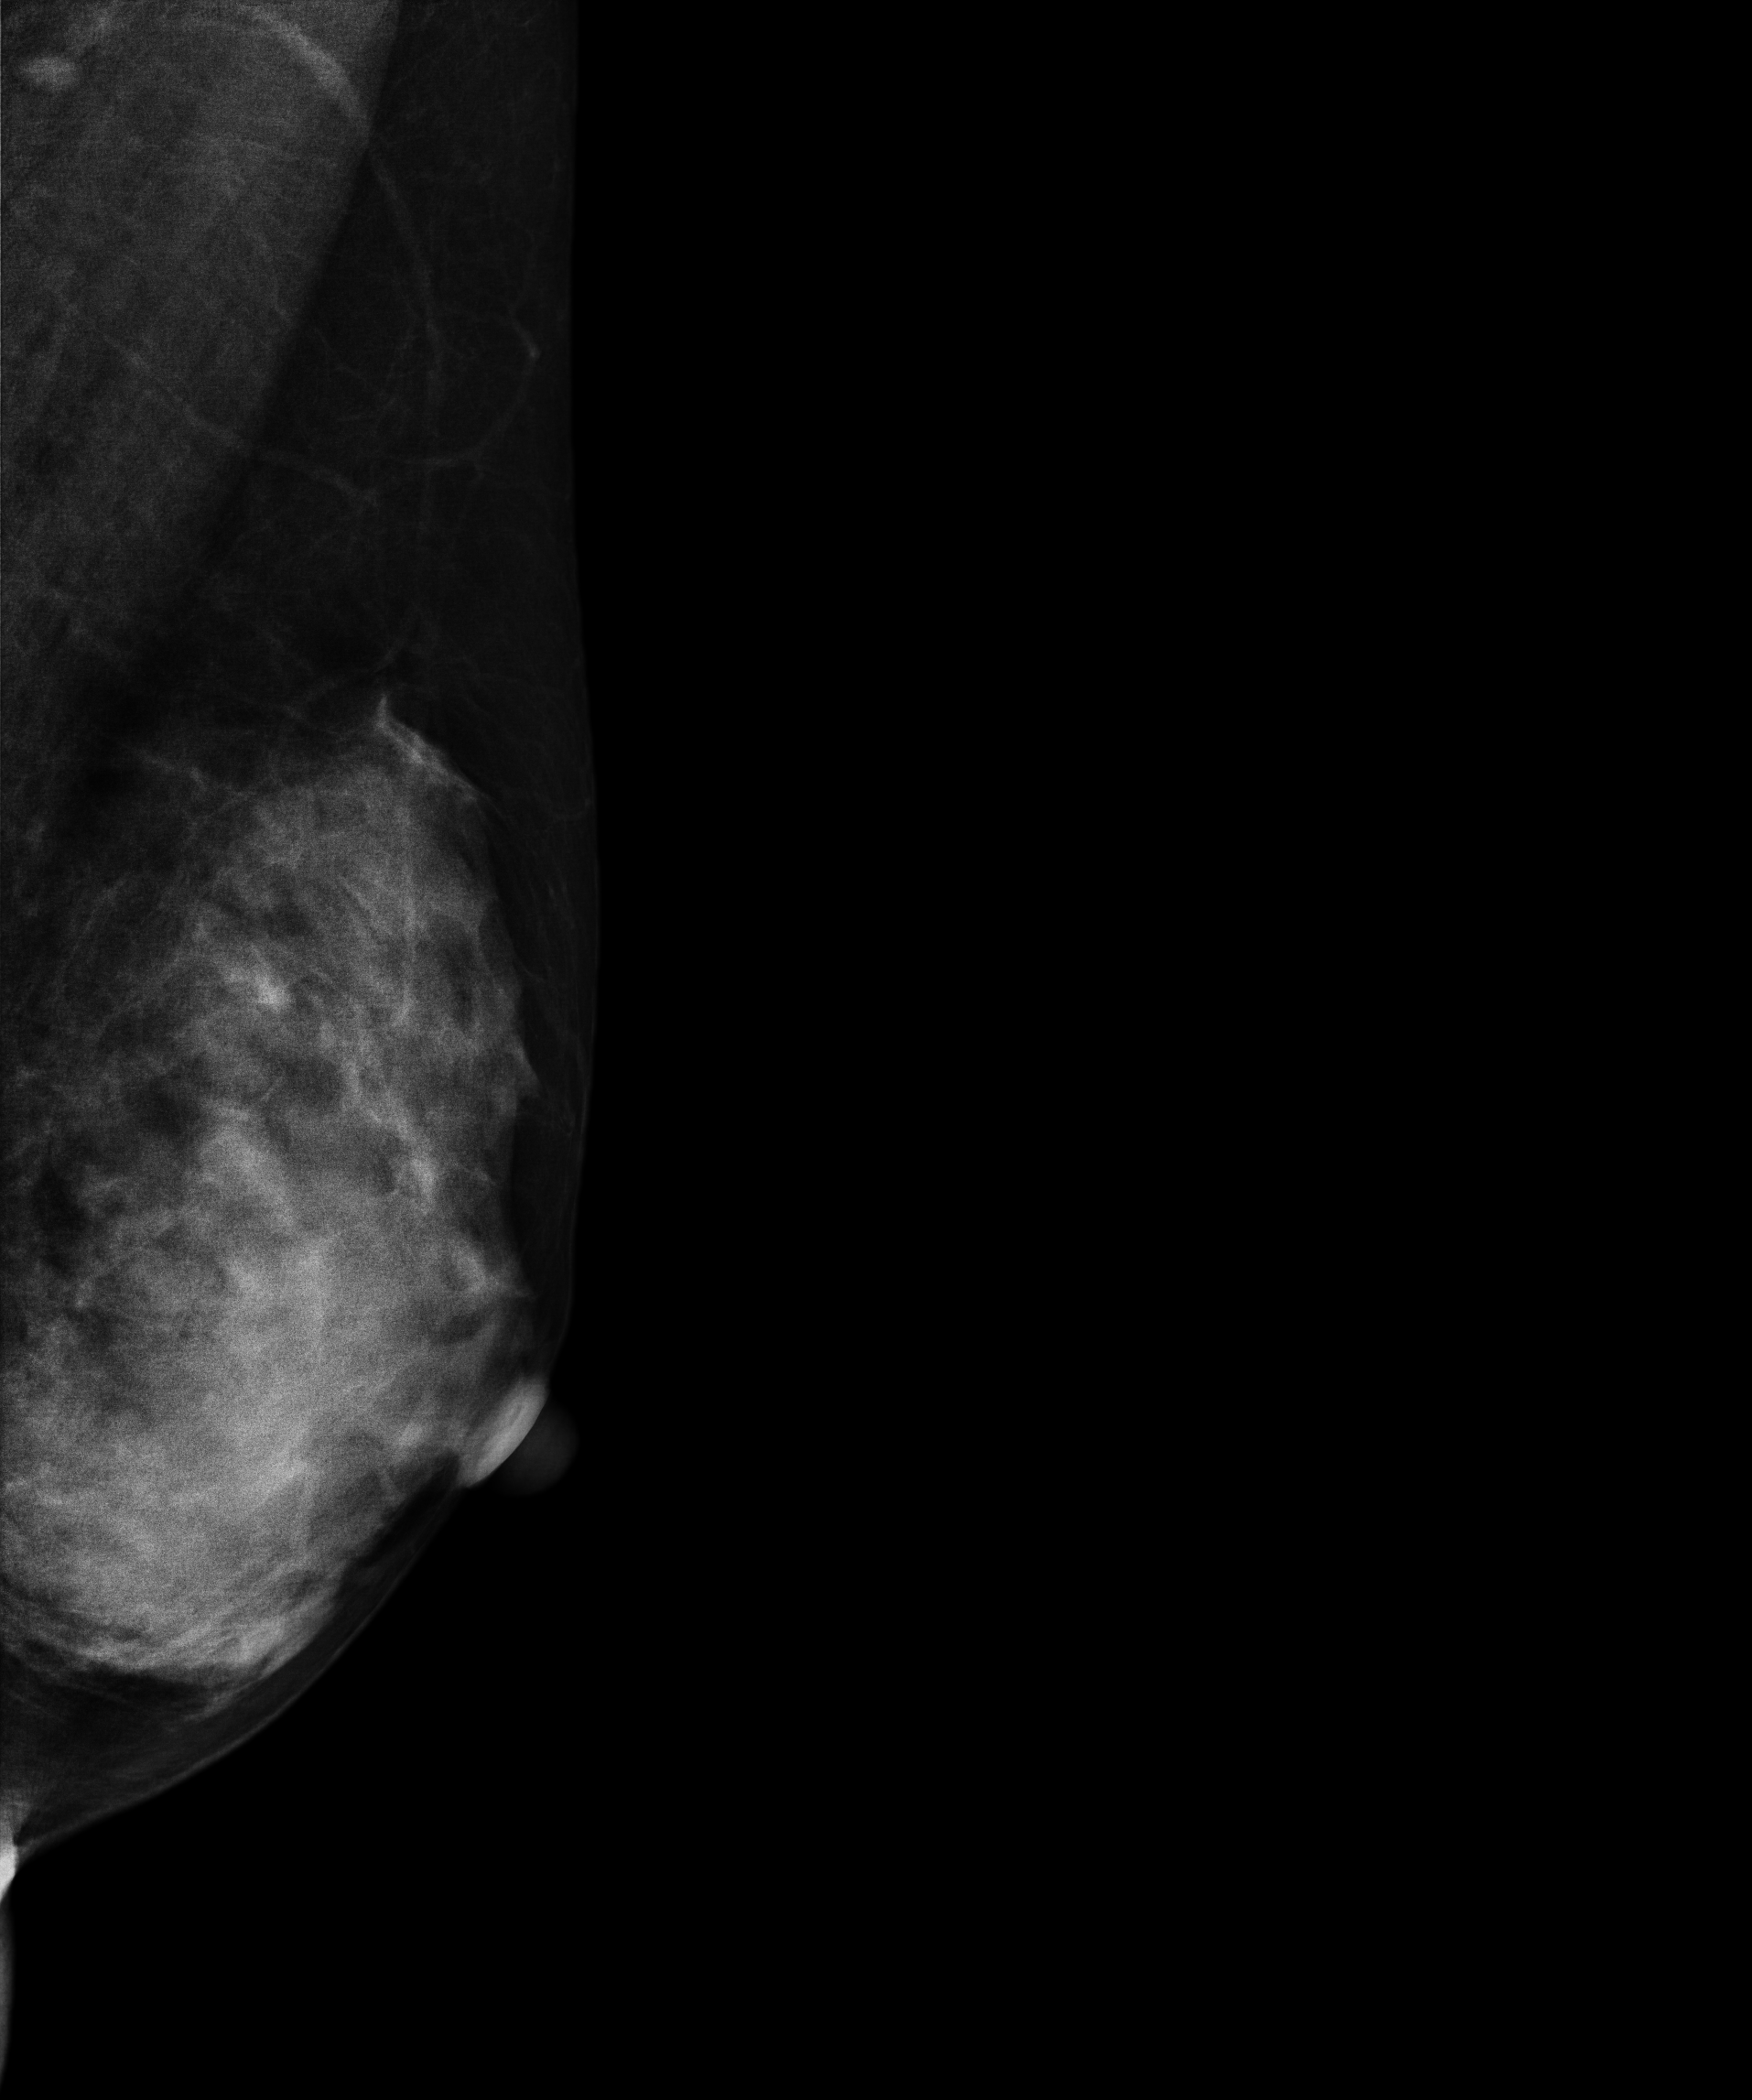
Medio-lateral oblique mammogram of the left breast. 35 y/o patient.
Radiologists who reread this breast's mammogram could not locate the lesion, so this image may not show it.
This breast has a mass, biopsy-proven benign.